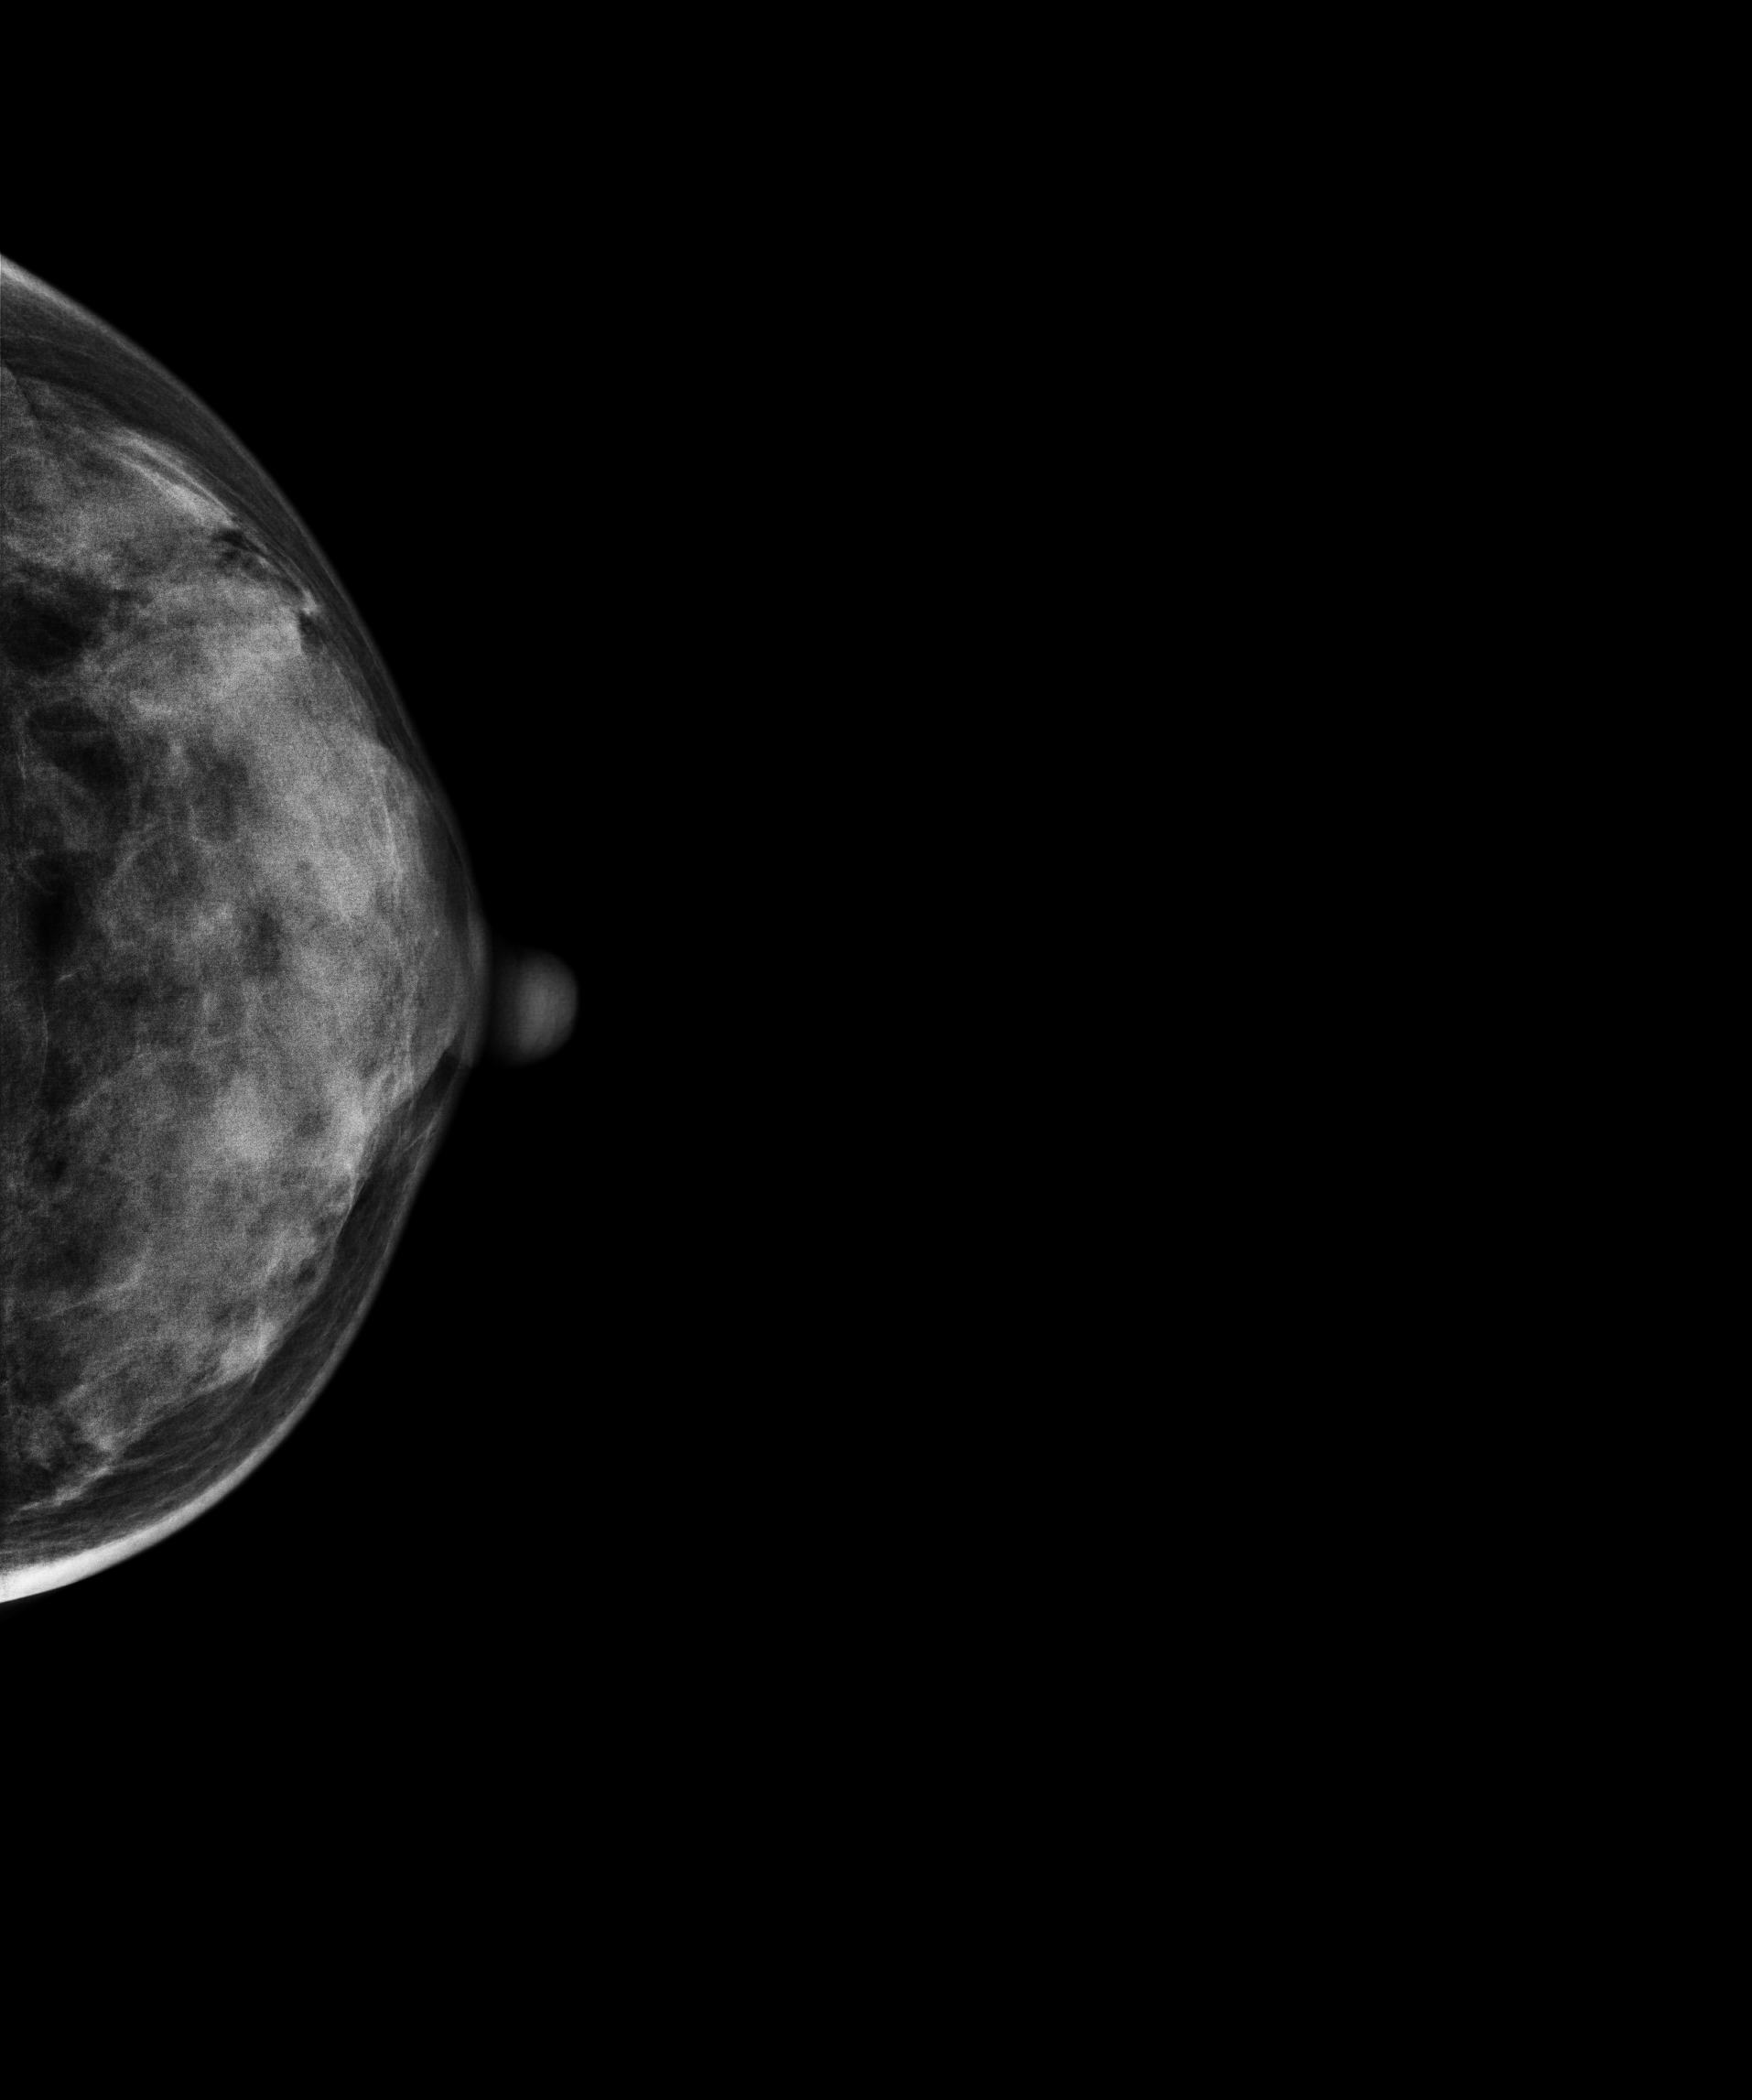
Left-breast mammogram, CC. 44 y/o patient.
Contralateral breast — no documented abnormality on this side.